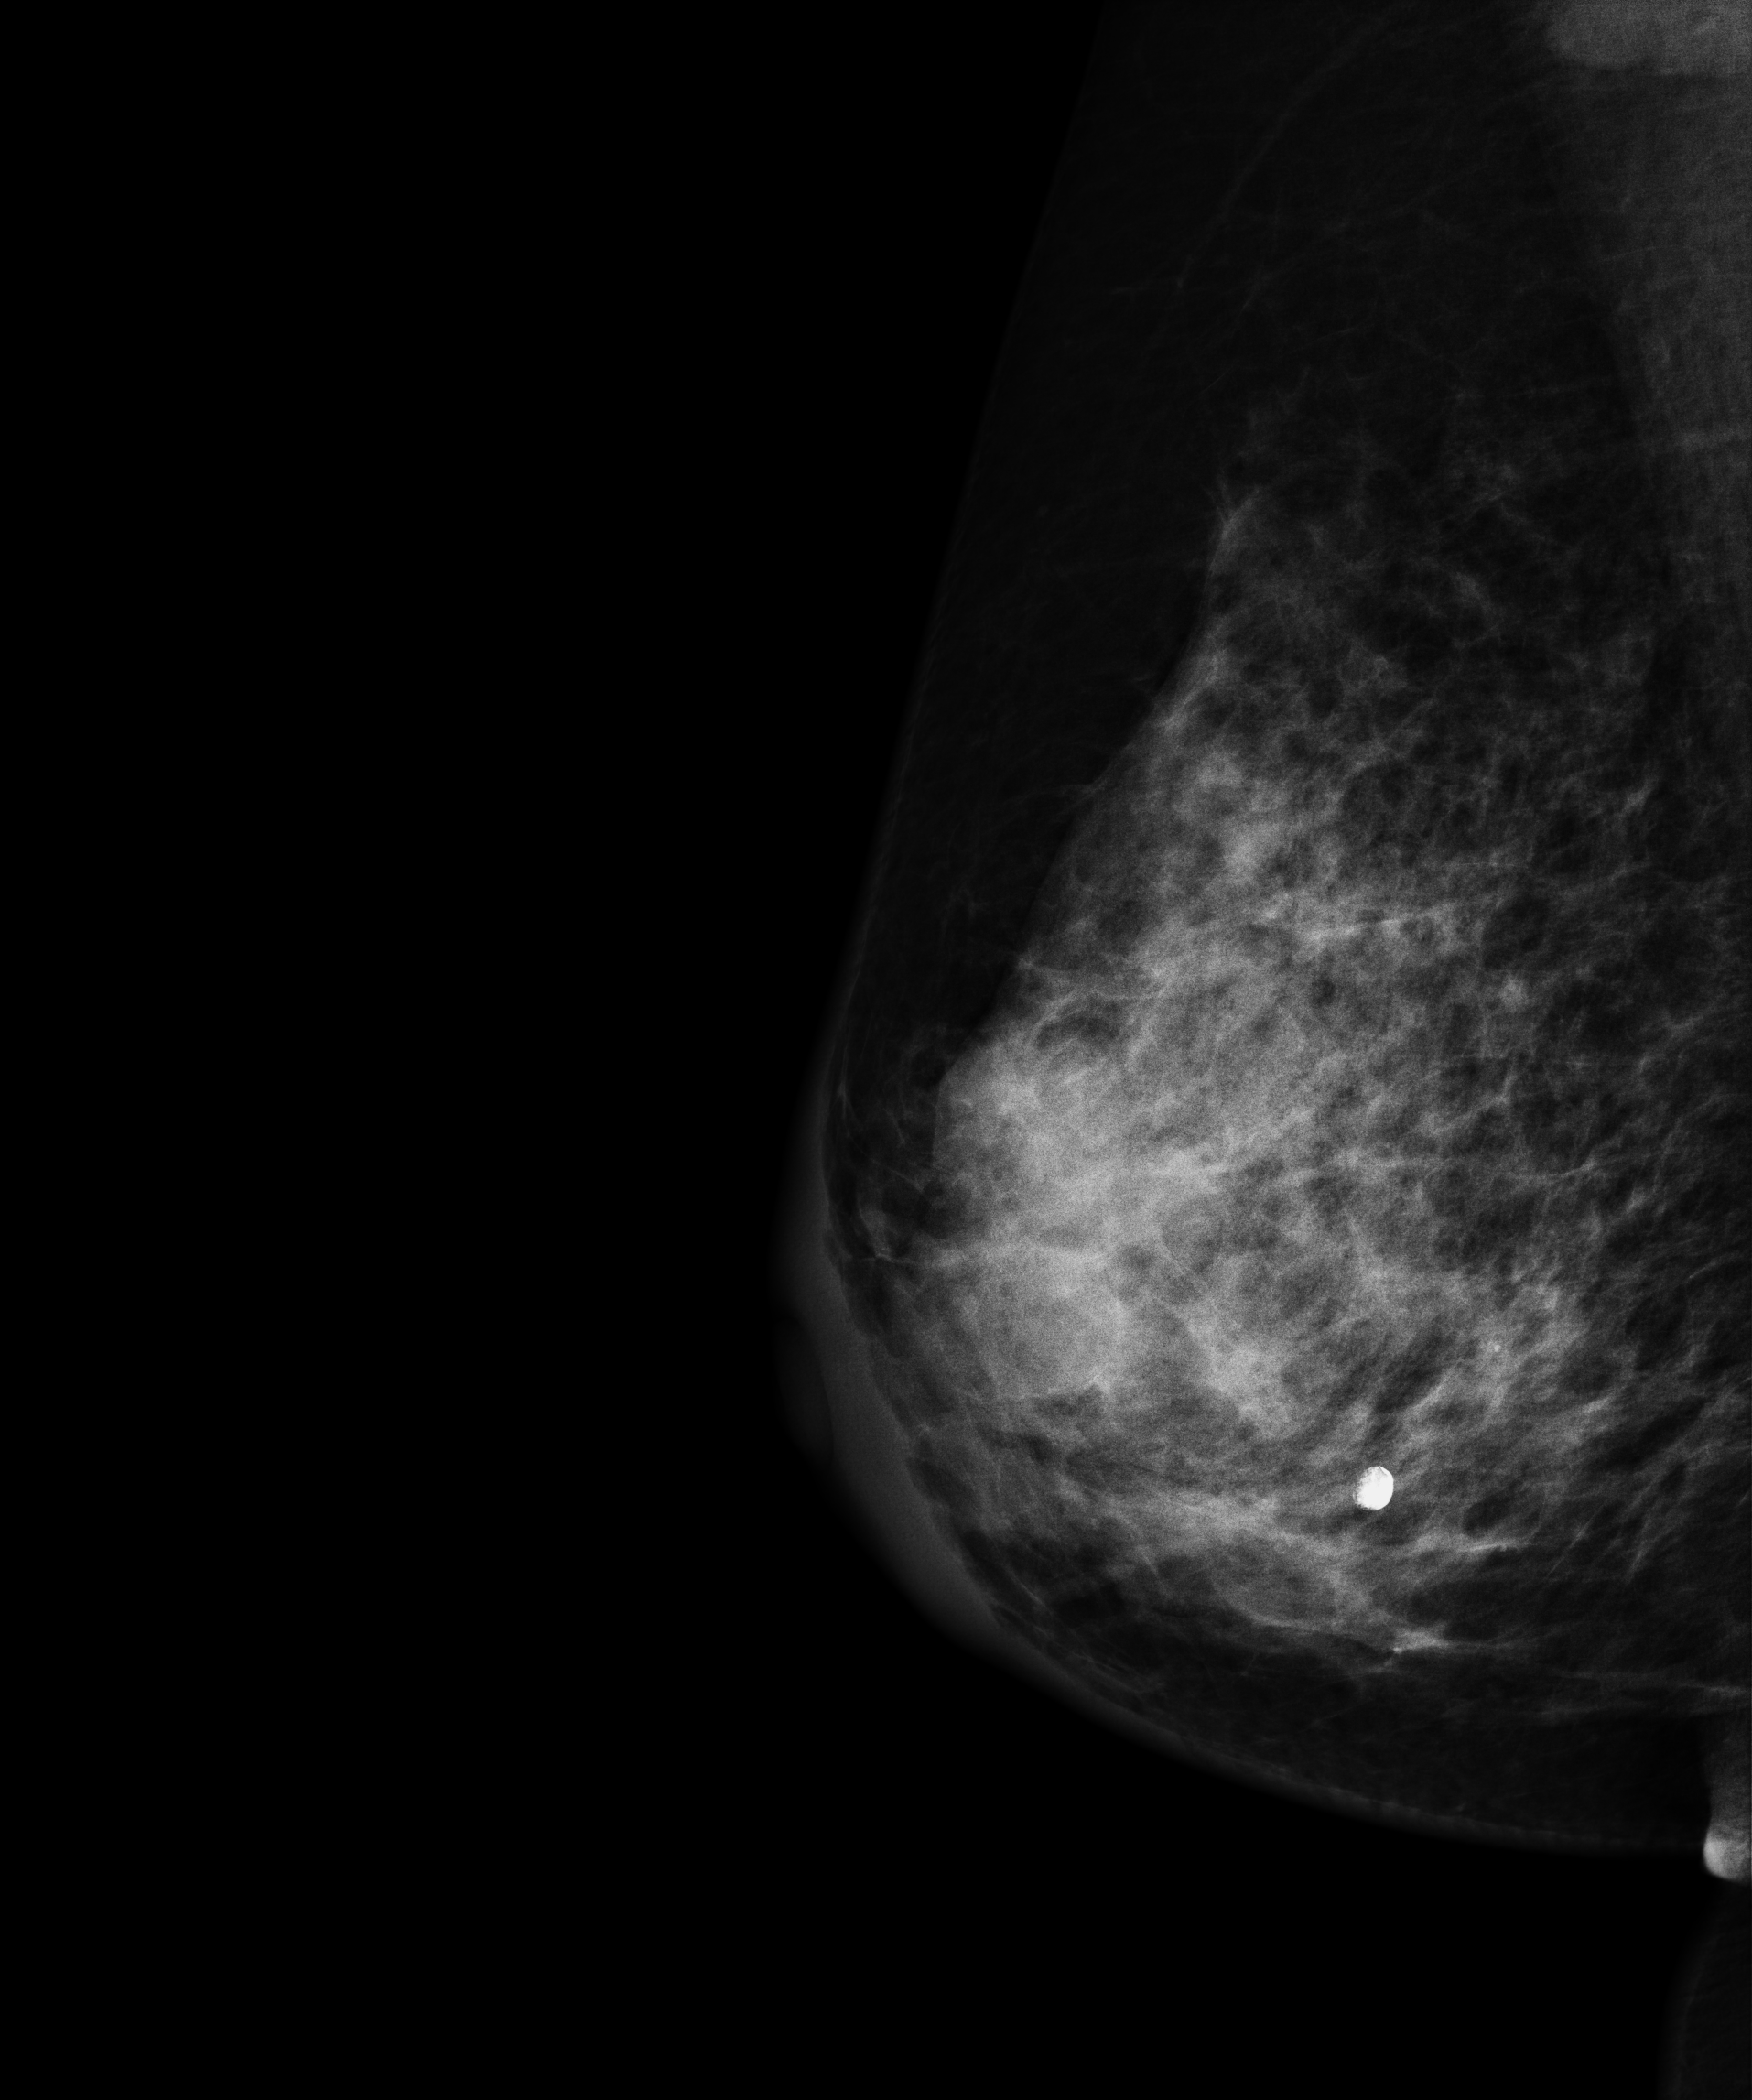
Digital mammography. Right breast, MLO projection. 44-year-old patient.
This breast has a mass, biopsy-confirmed malignant. Molecular subtype: HER2-enriched.